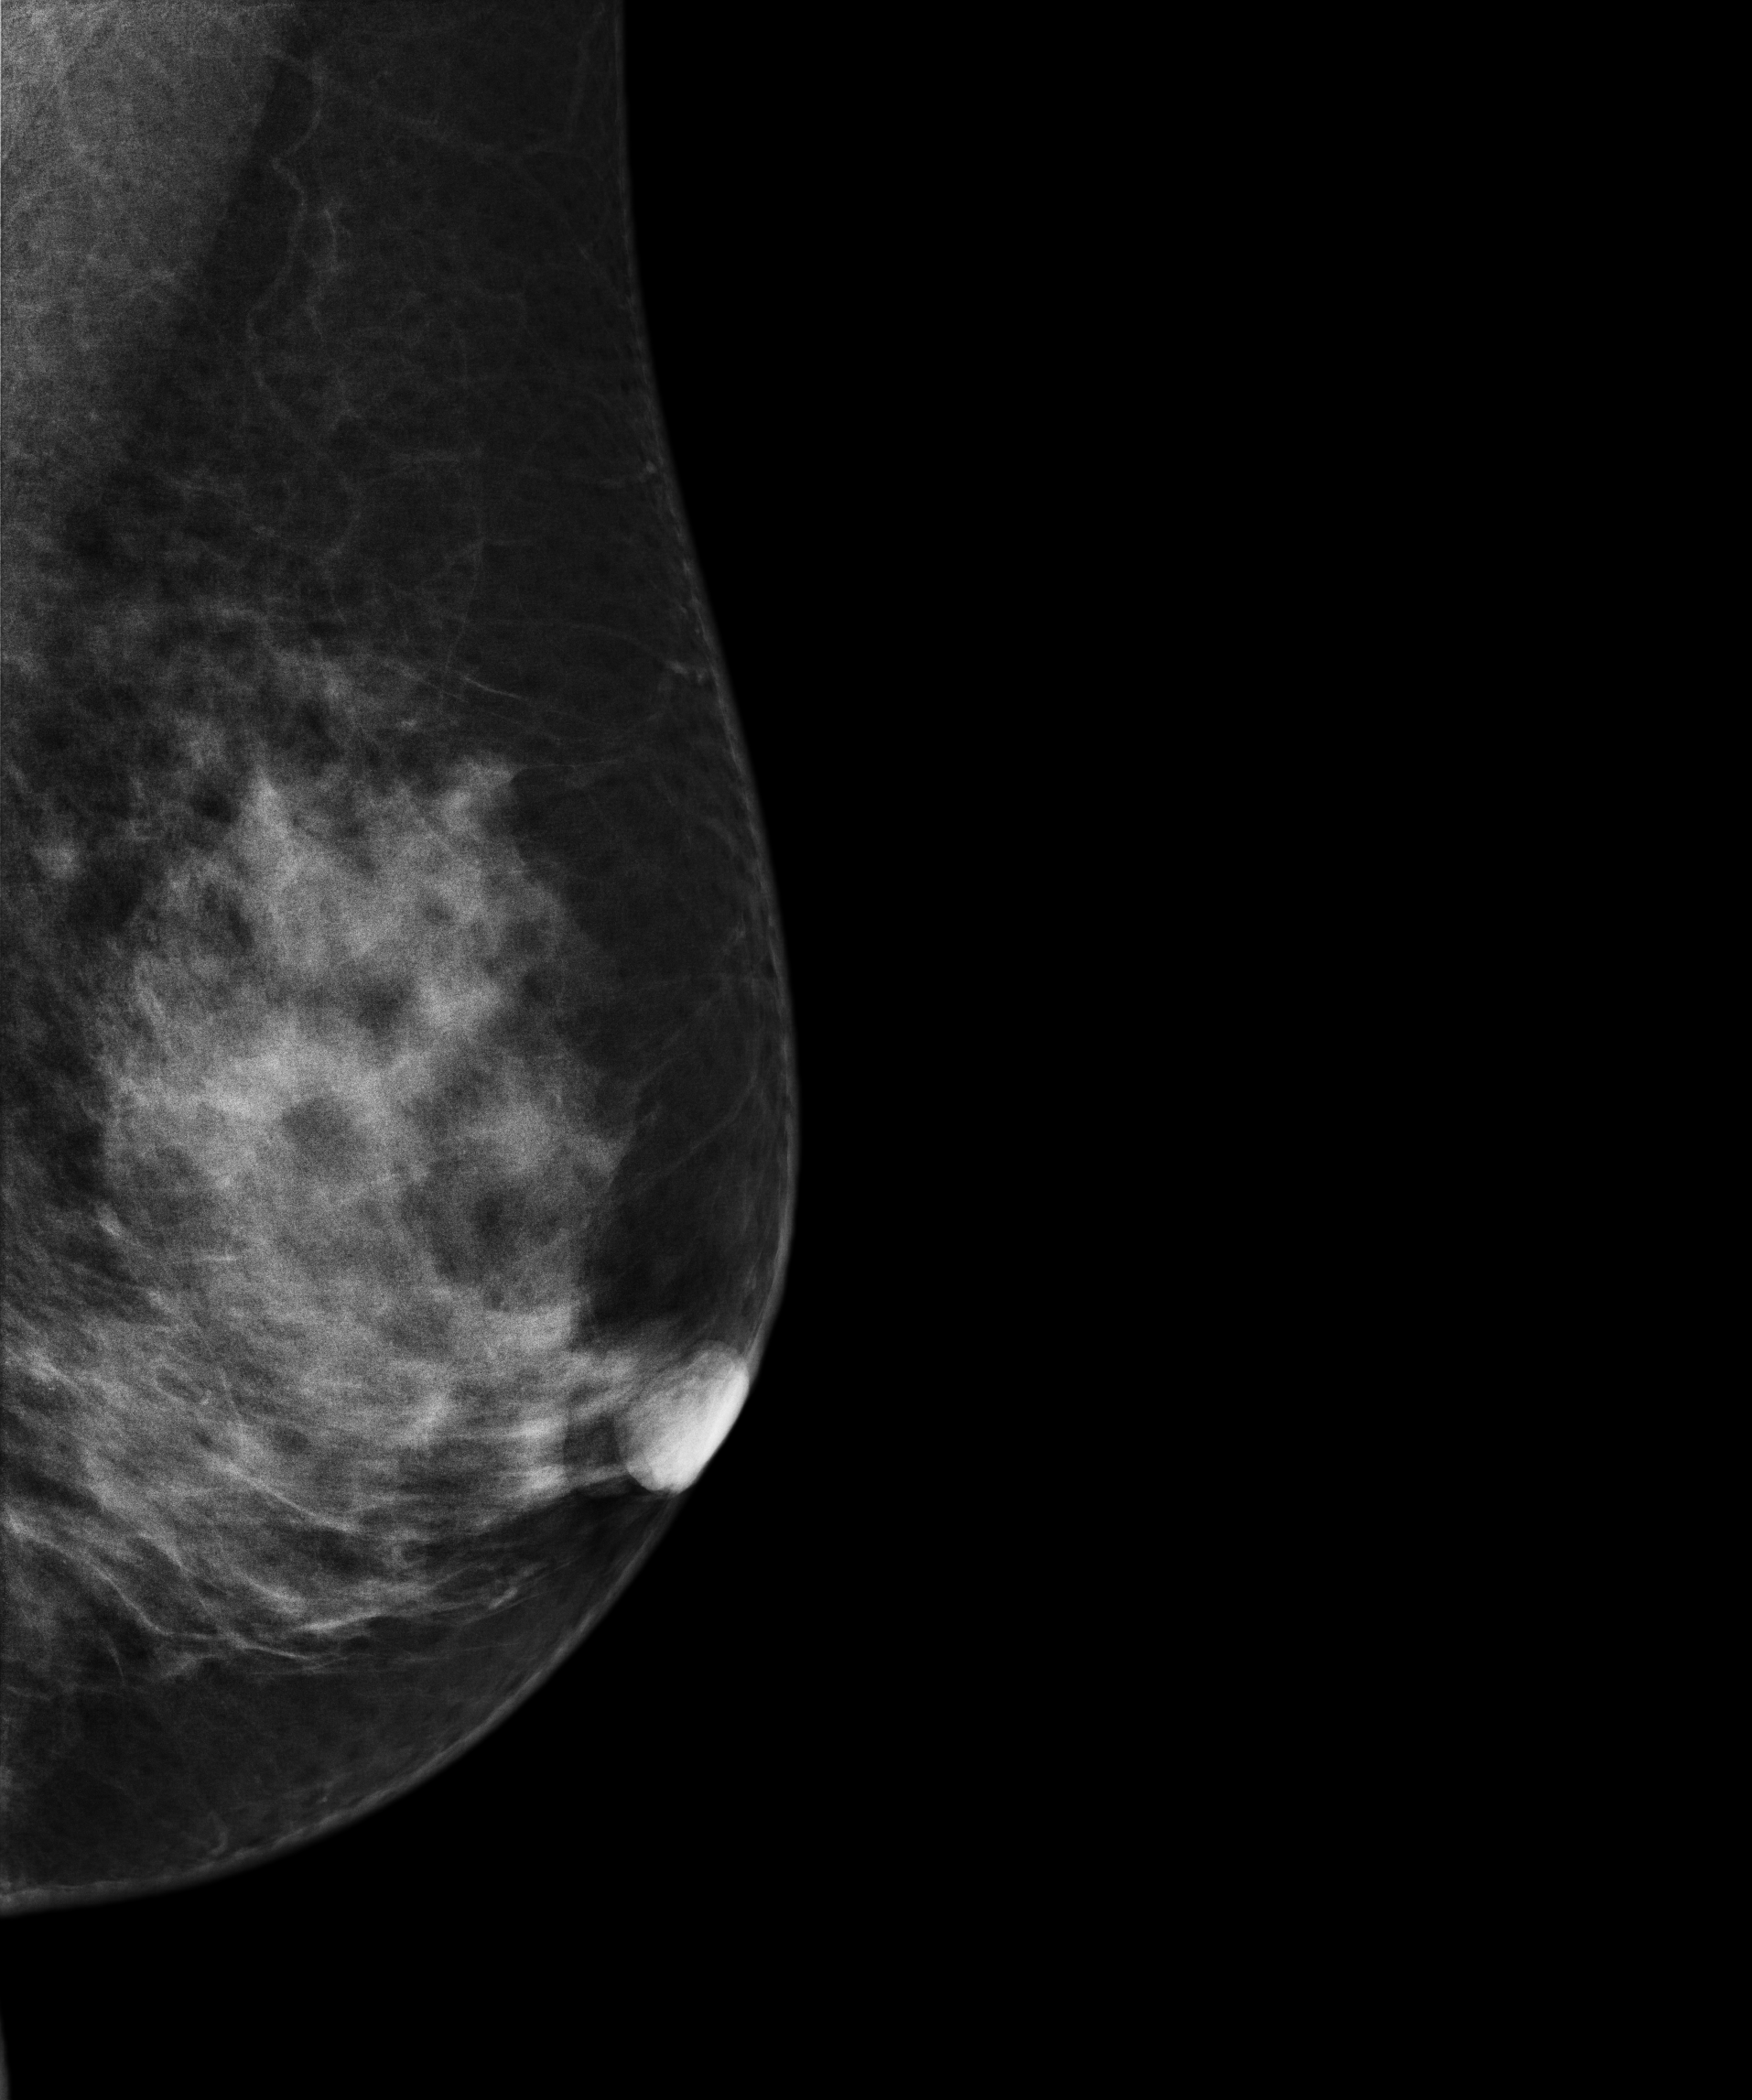
Left-breast mammogram, medio-lateral oblique. 49 y/o patient.
Contralateral breast — no documented abnormality on this side.